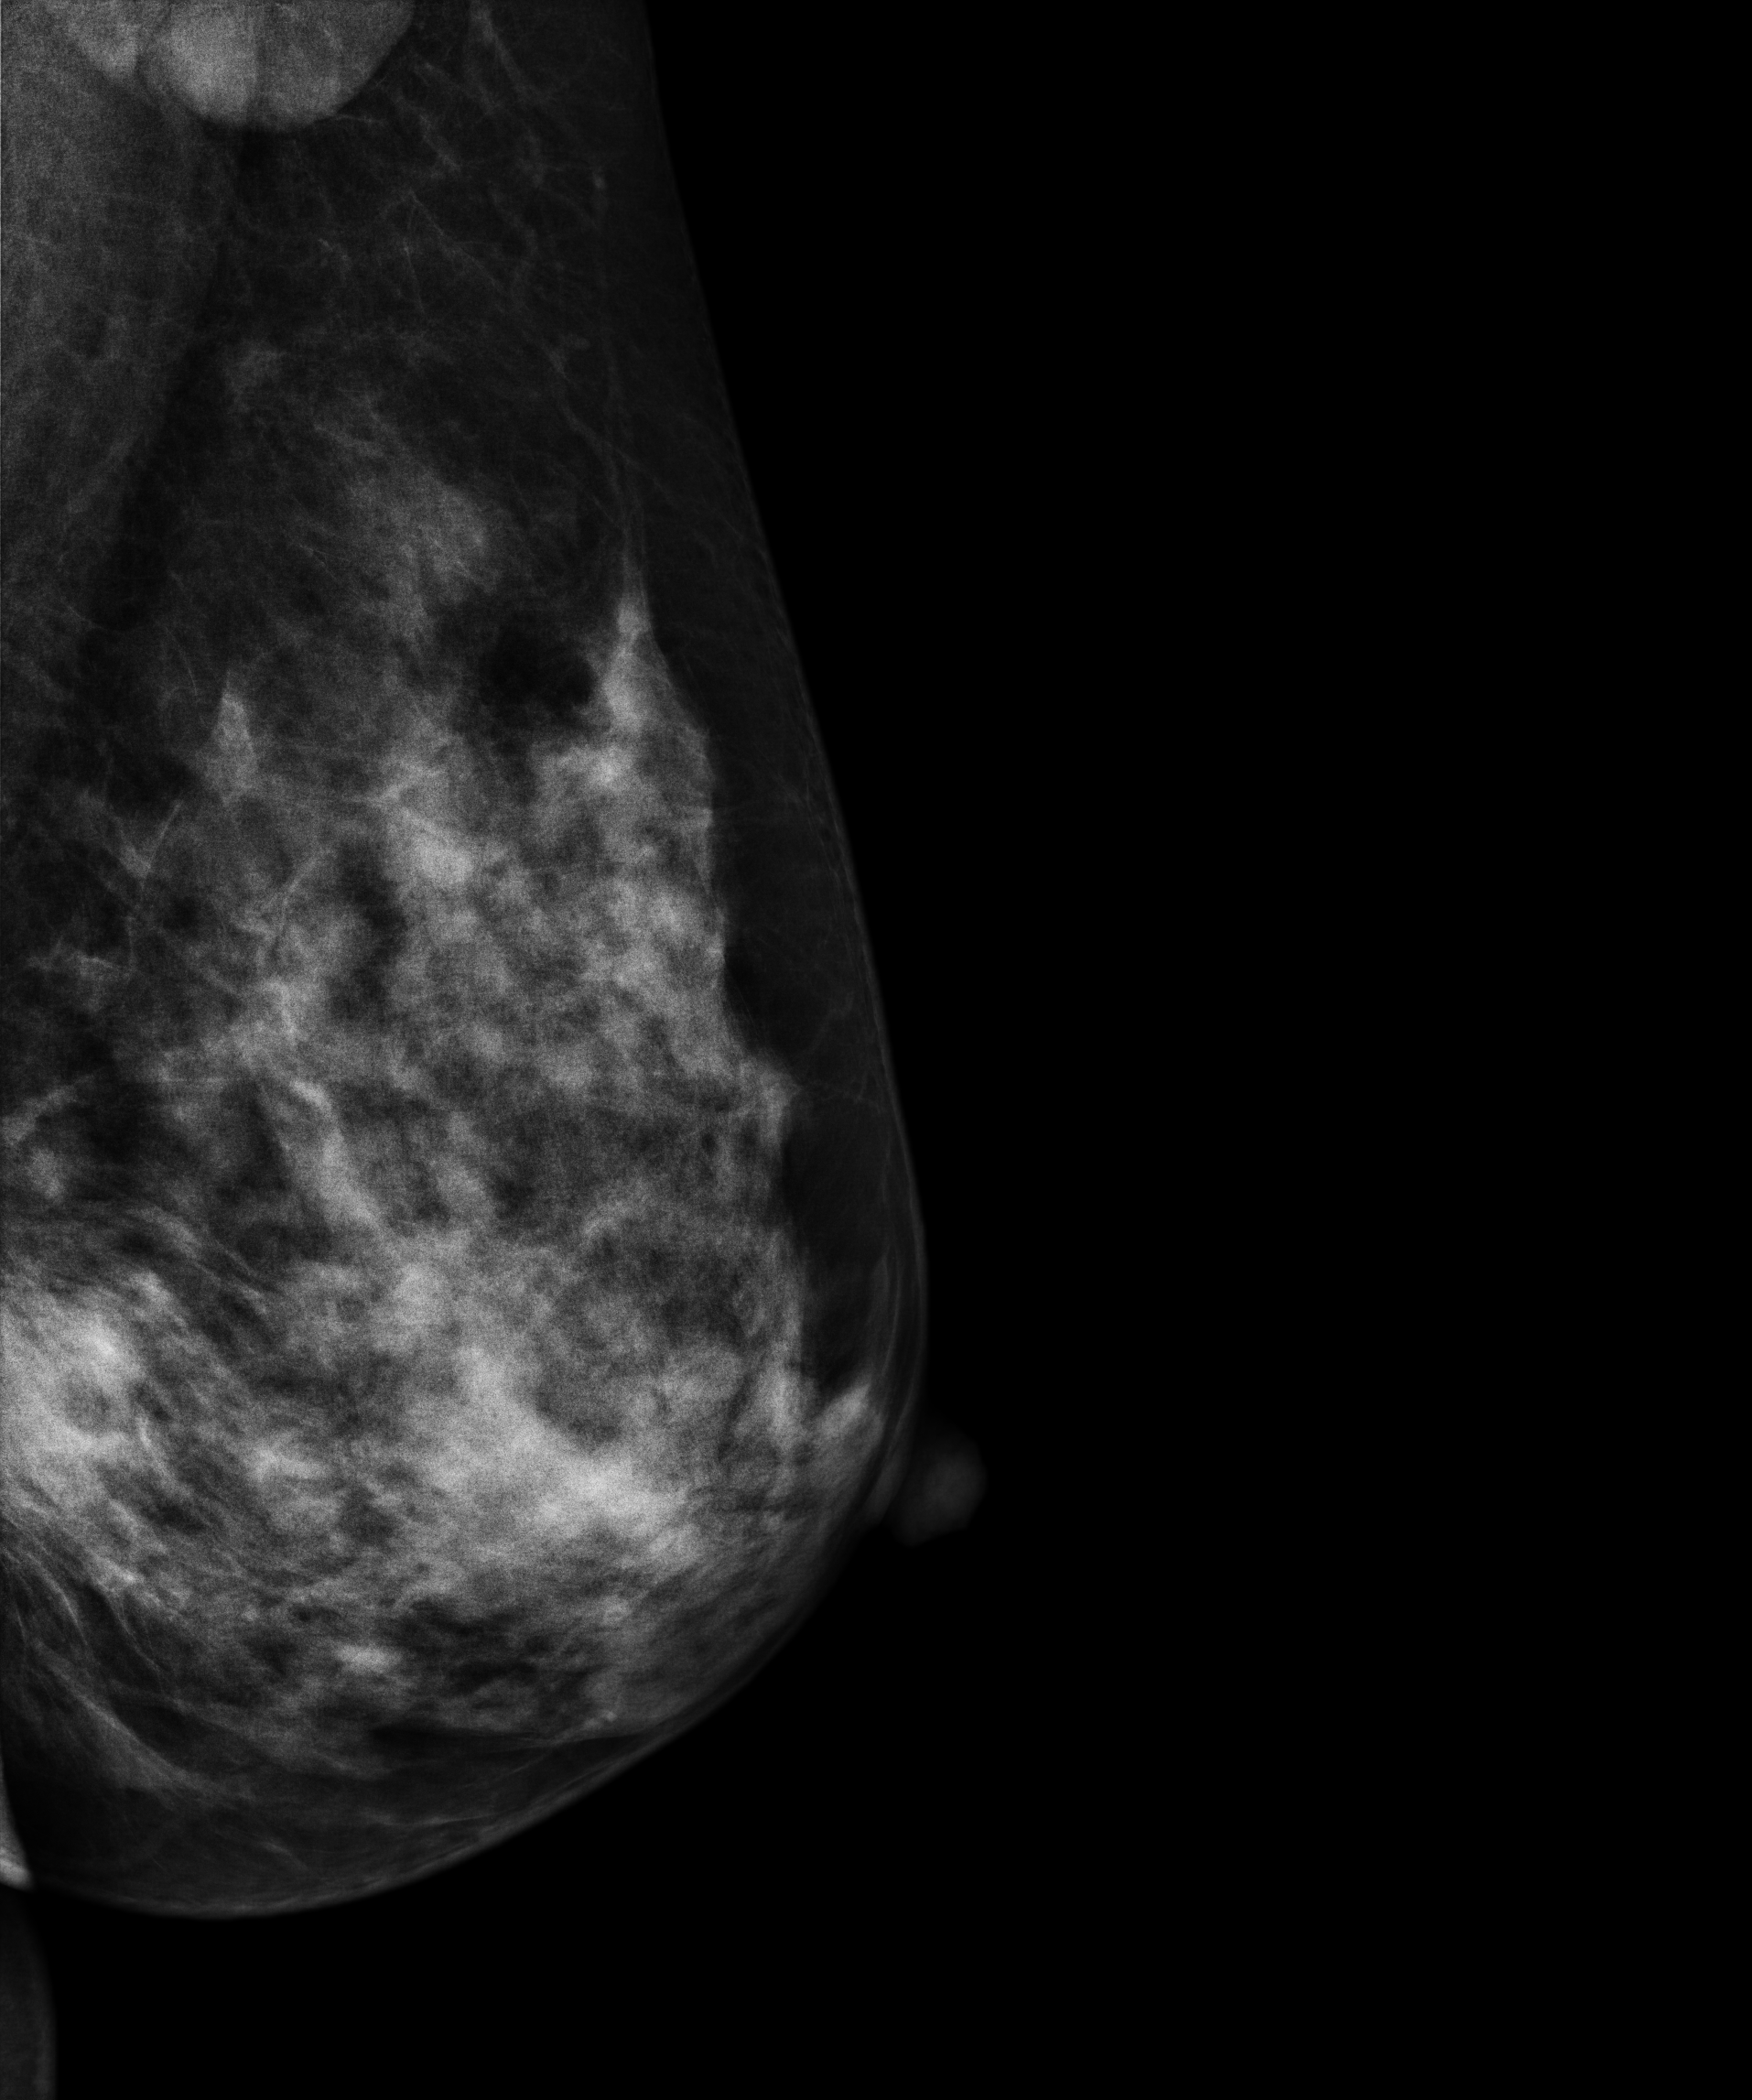
Mammogram — left medio-lateral oblique. 44 y/o patient.
This breast has a mass, histologically confirmed malignant.